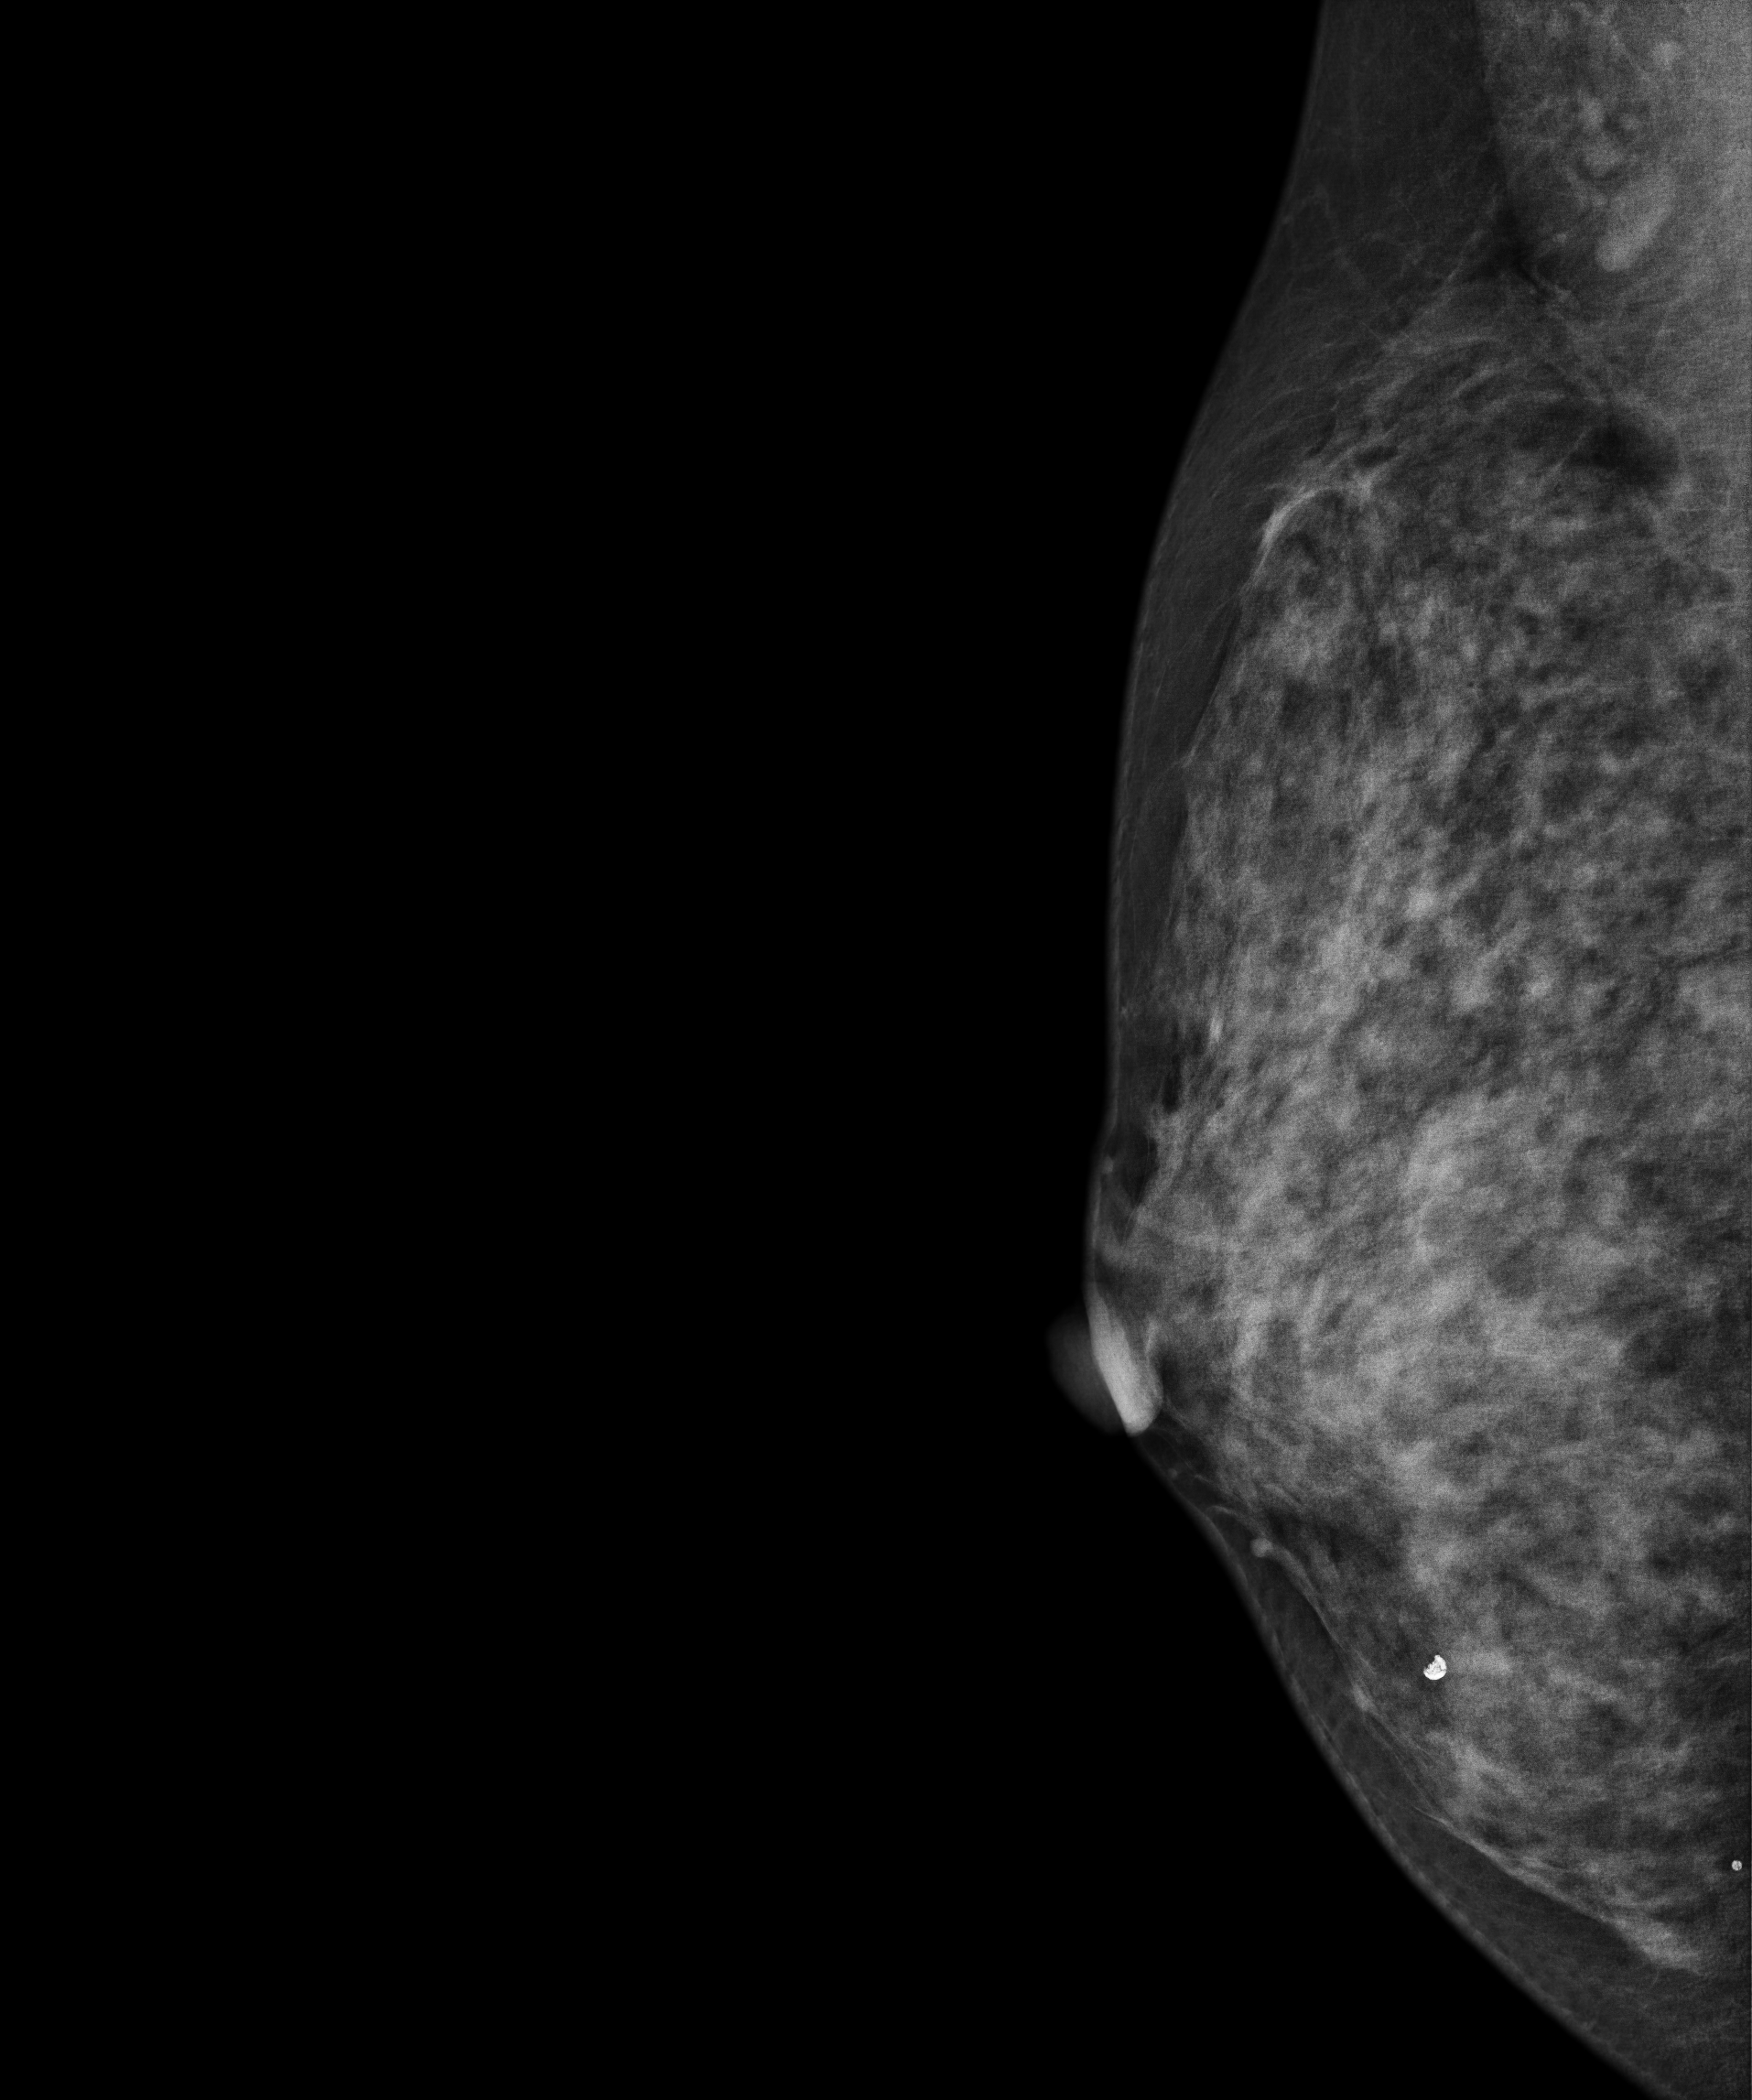
Mammogram — right MLO. 45 y/o patient.
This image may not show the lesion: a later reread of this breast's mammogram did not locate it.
This breast has a mass and calcifications, histologically confirmed benign.